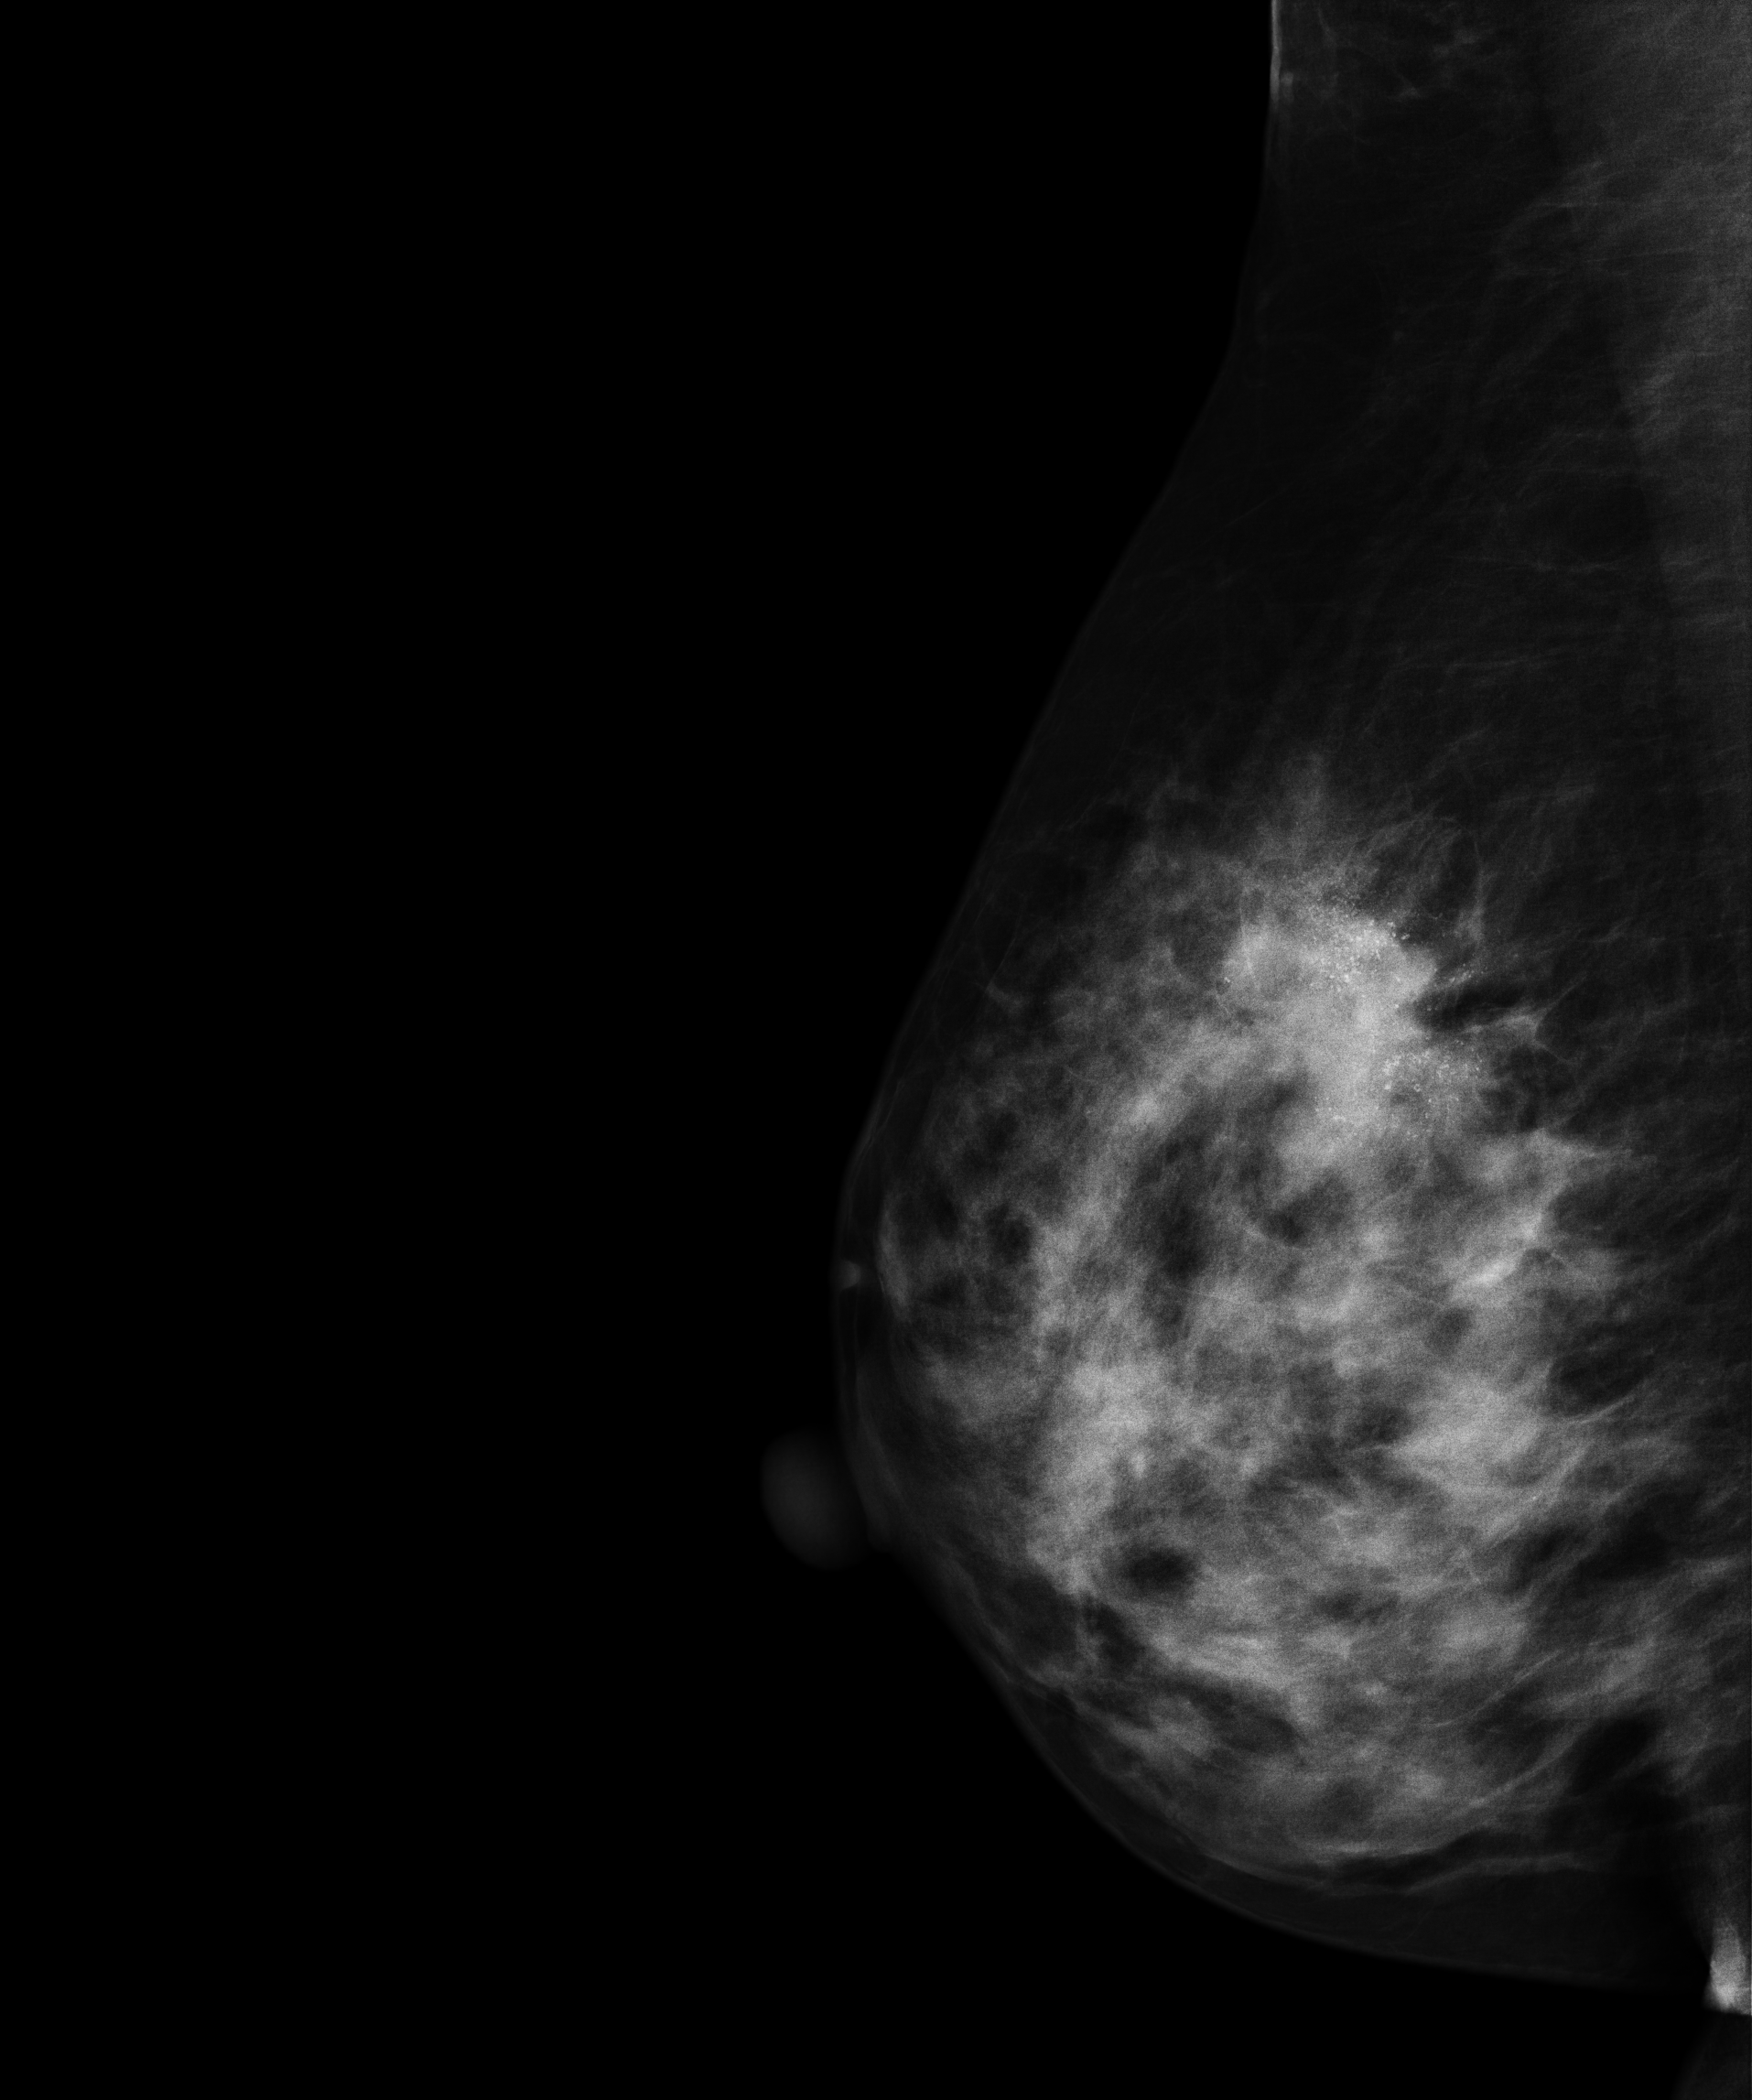
Right-breast mammogram, medio-lateral oblique. 35 y/o patient.
This breast has a mass and calcifications, pathology-confirmed malignant. Molecular subtype: HER2-enriched.